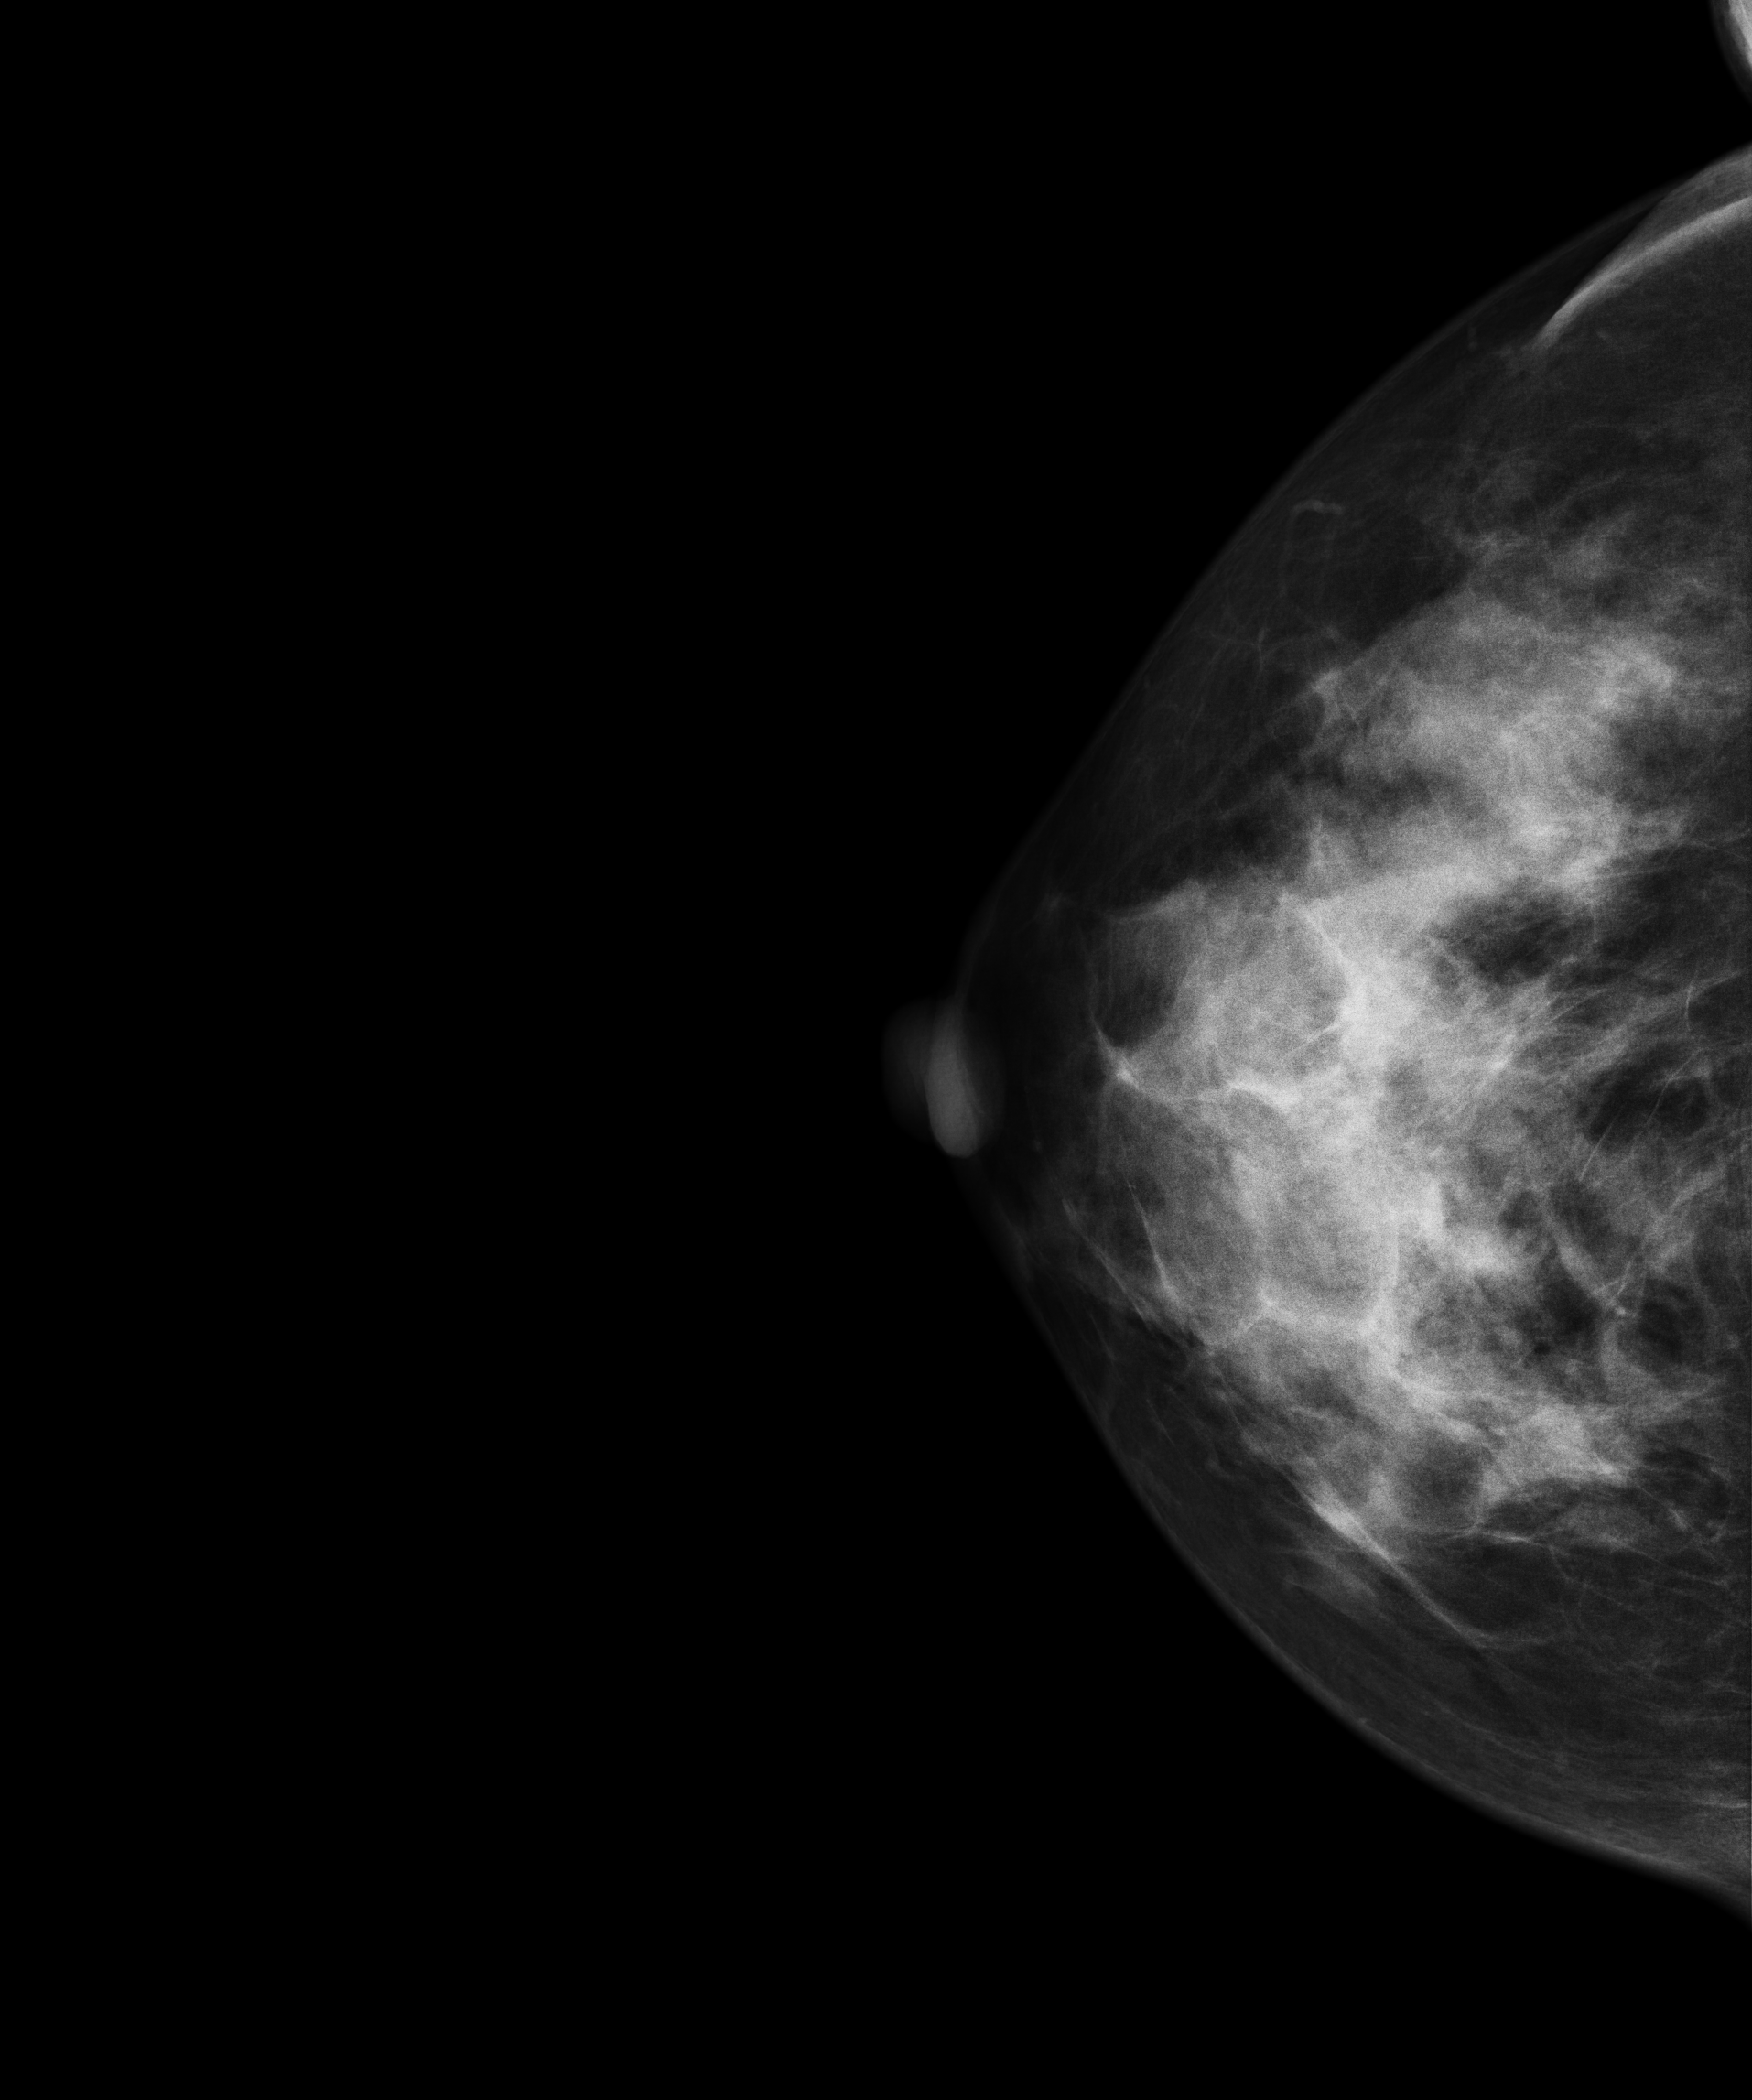
Cranio-caudal mammogram of the right breast. 44-year-old patient.
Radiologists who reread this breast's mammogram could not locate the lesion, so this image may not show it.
This breast has a mass, histologically confirmed malignant.